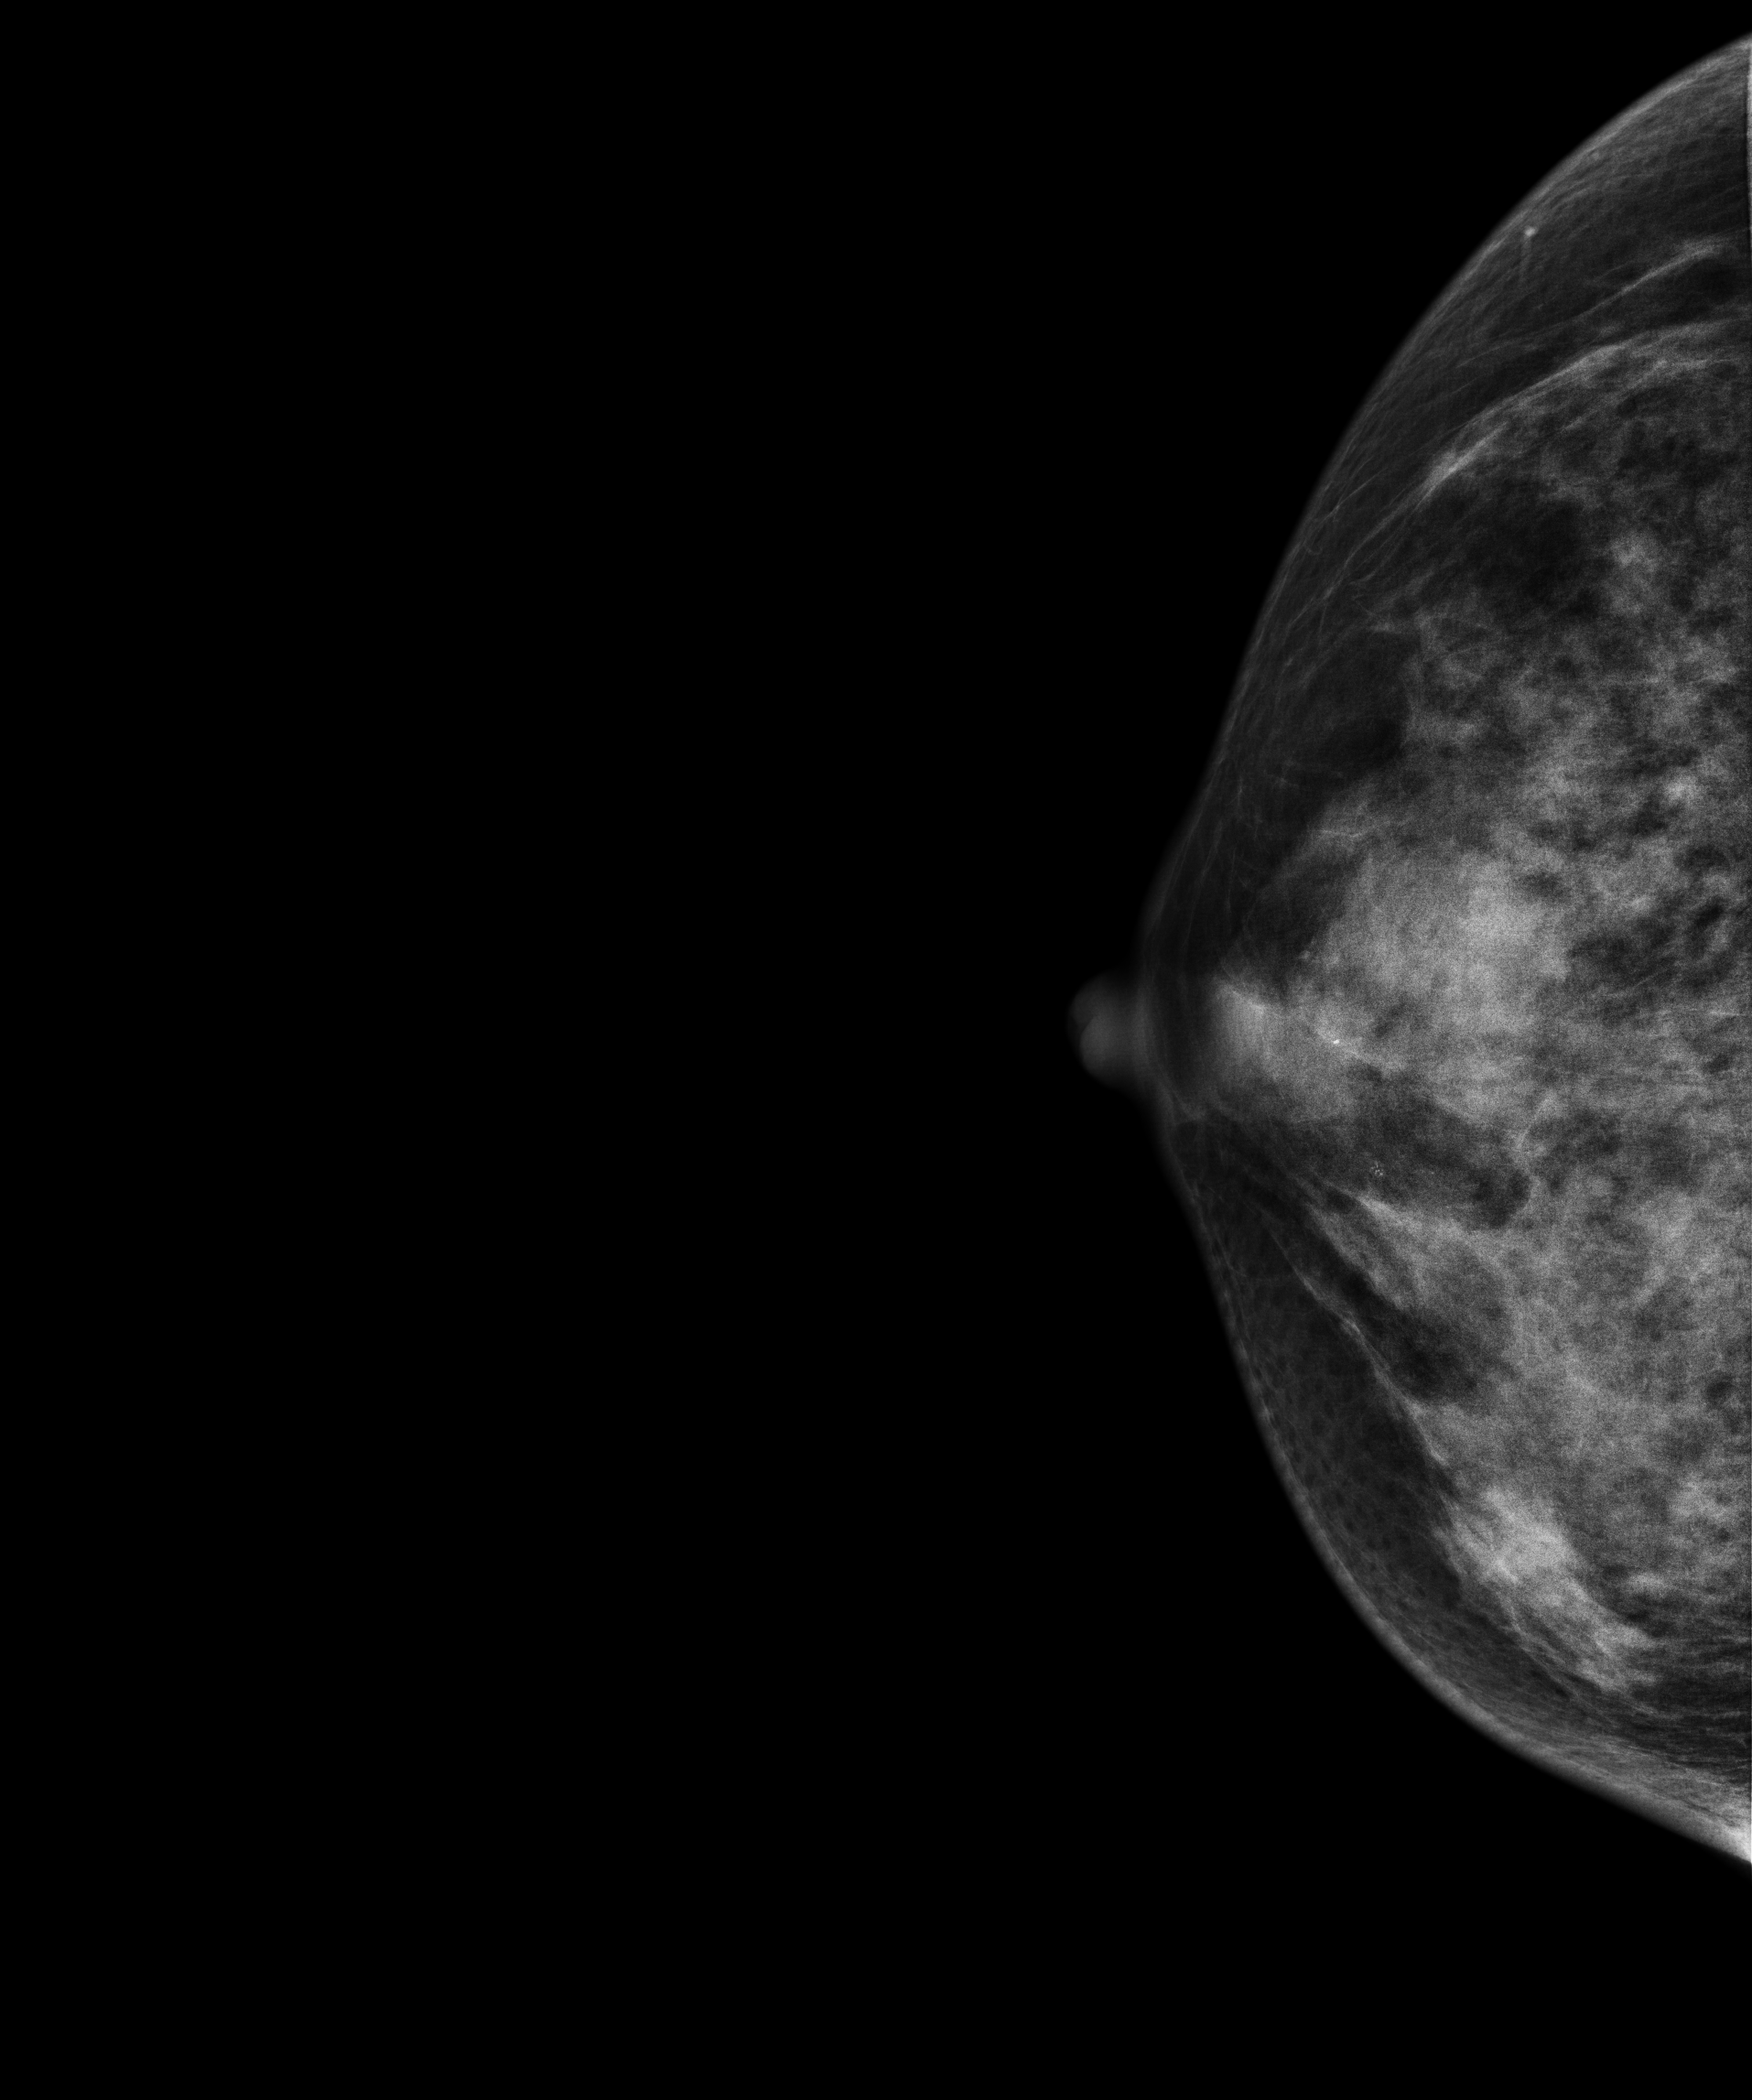
Right-breast mammogram, CC. 46 y/o patient.
This breast has a mass, biopsy-confirmed malignant. Molecular subtype: luminal B.